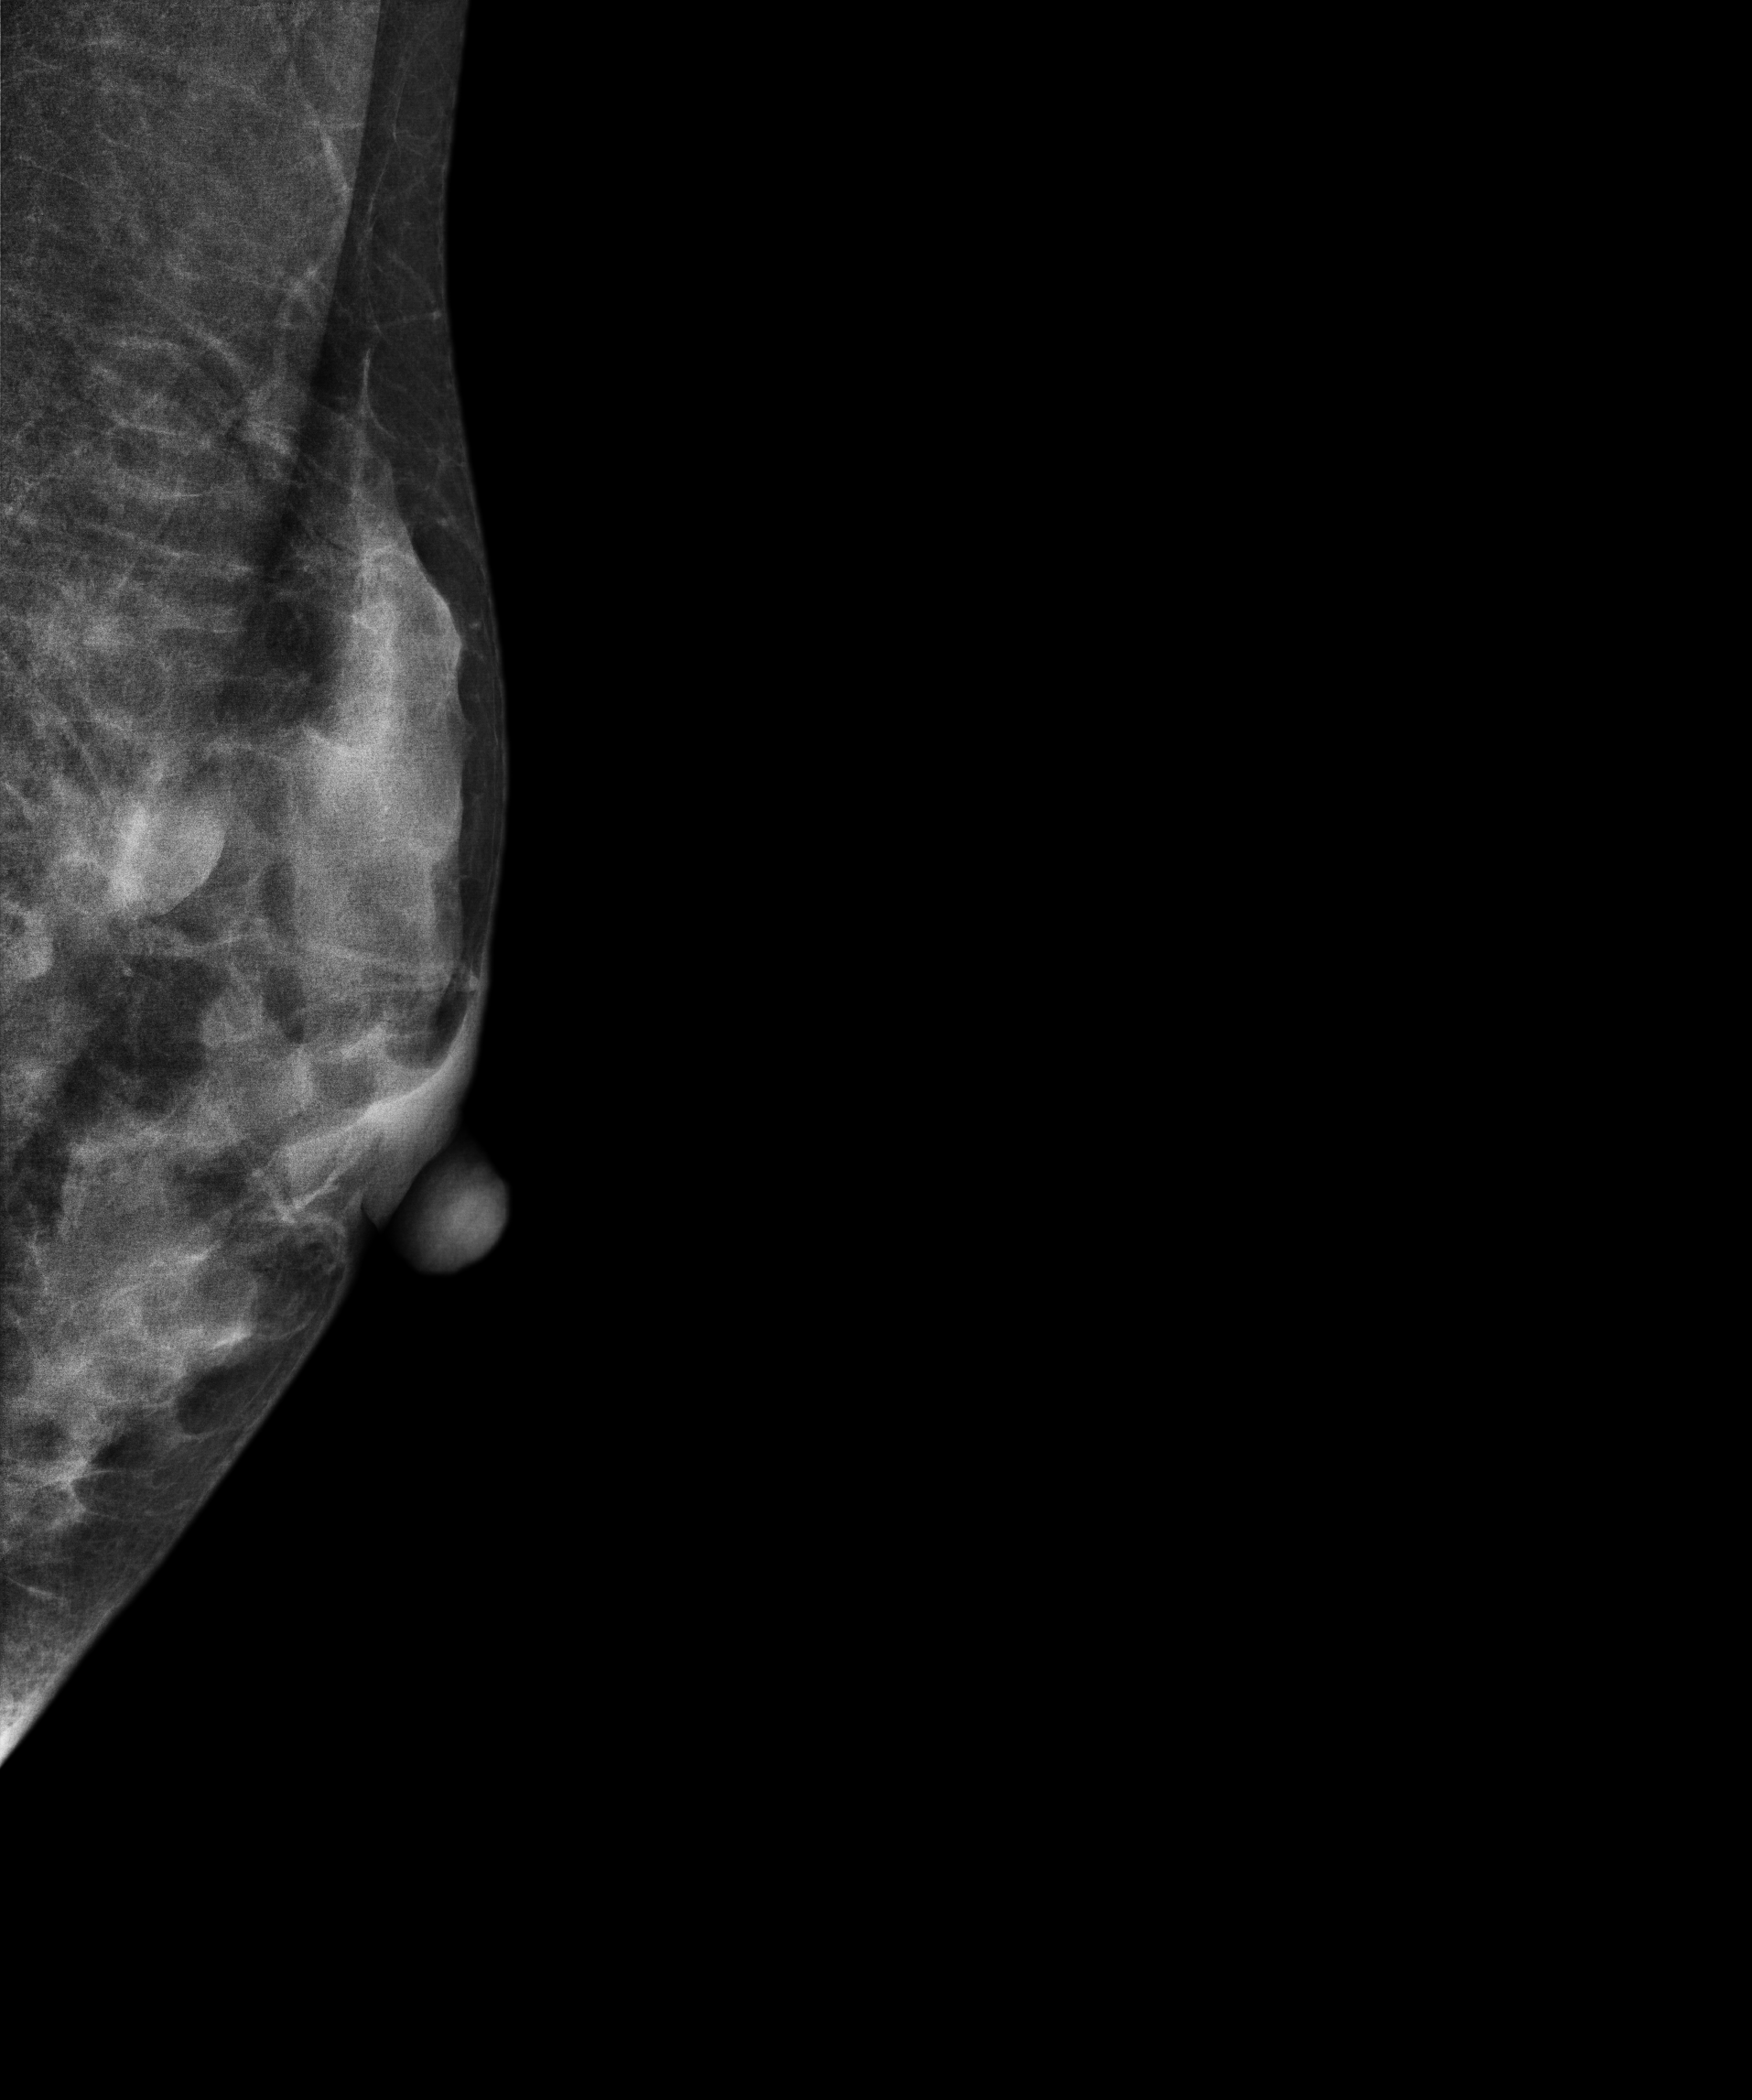
Mammogram — left MLO. 39-year-old patient.
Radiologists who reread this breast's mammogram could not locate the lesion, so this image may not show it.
This breast has a mass, histologically confirmed benign.